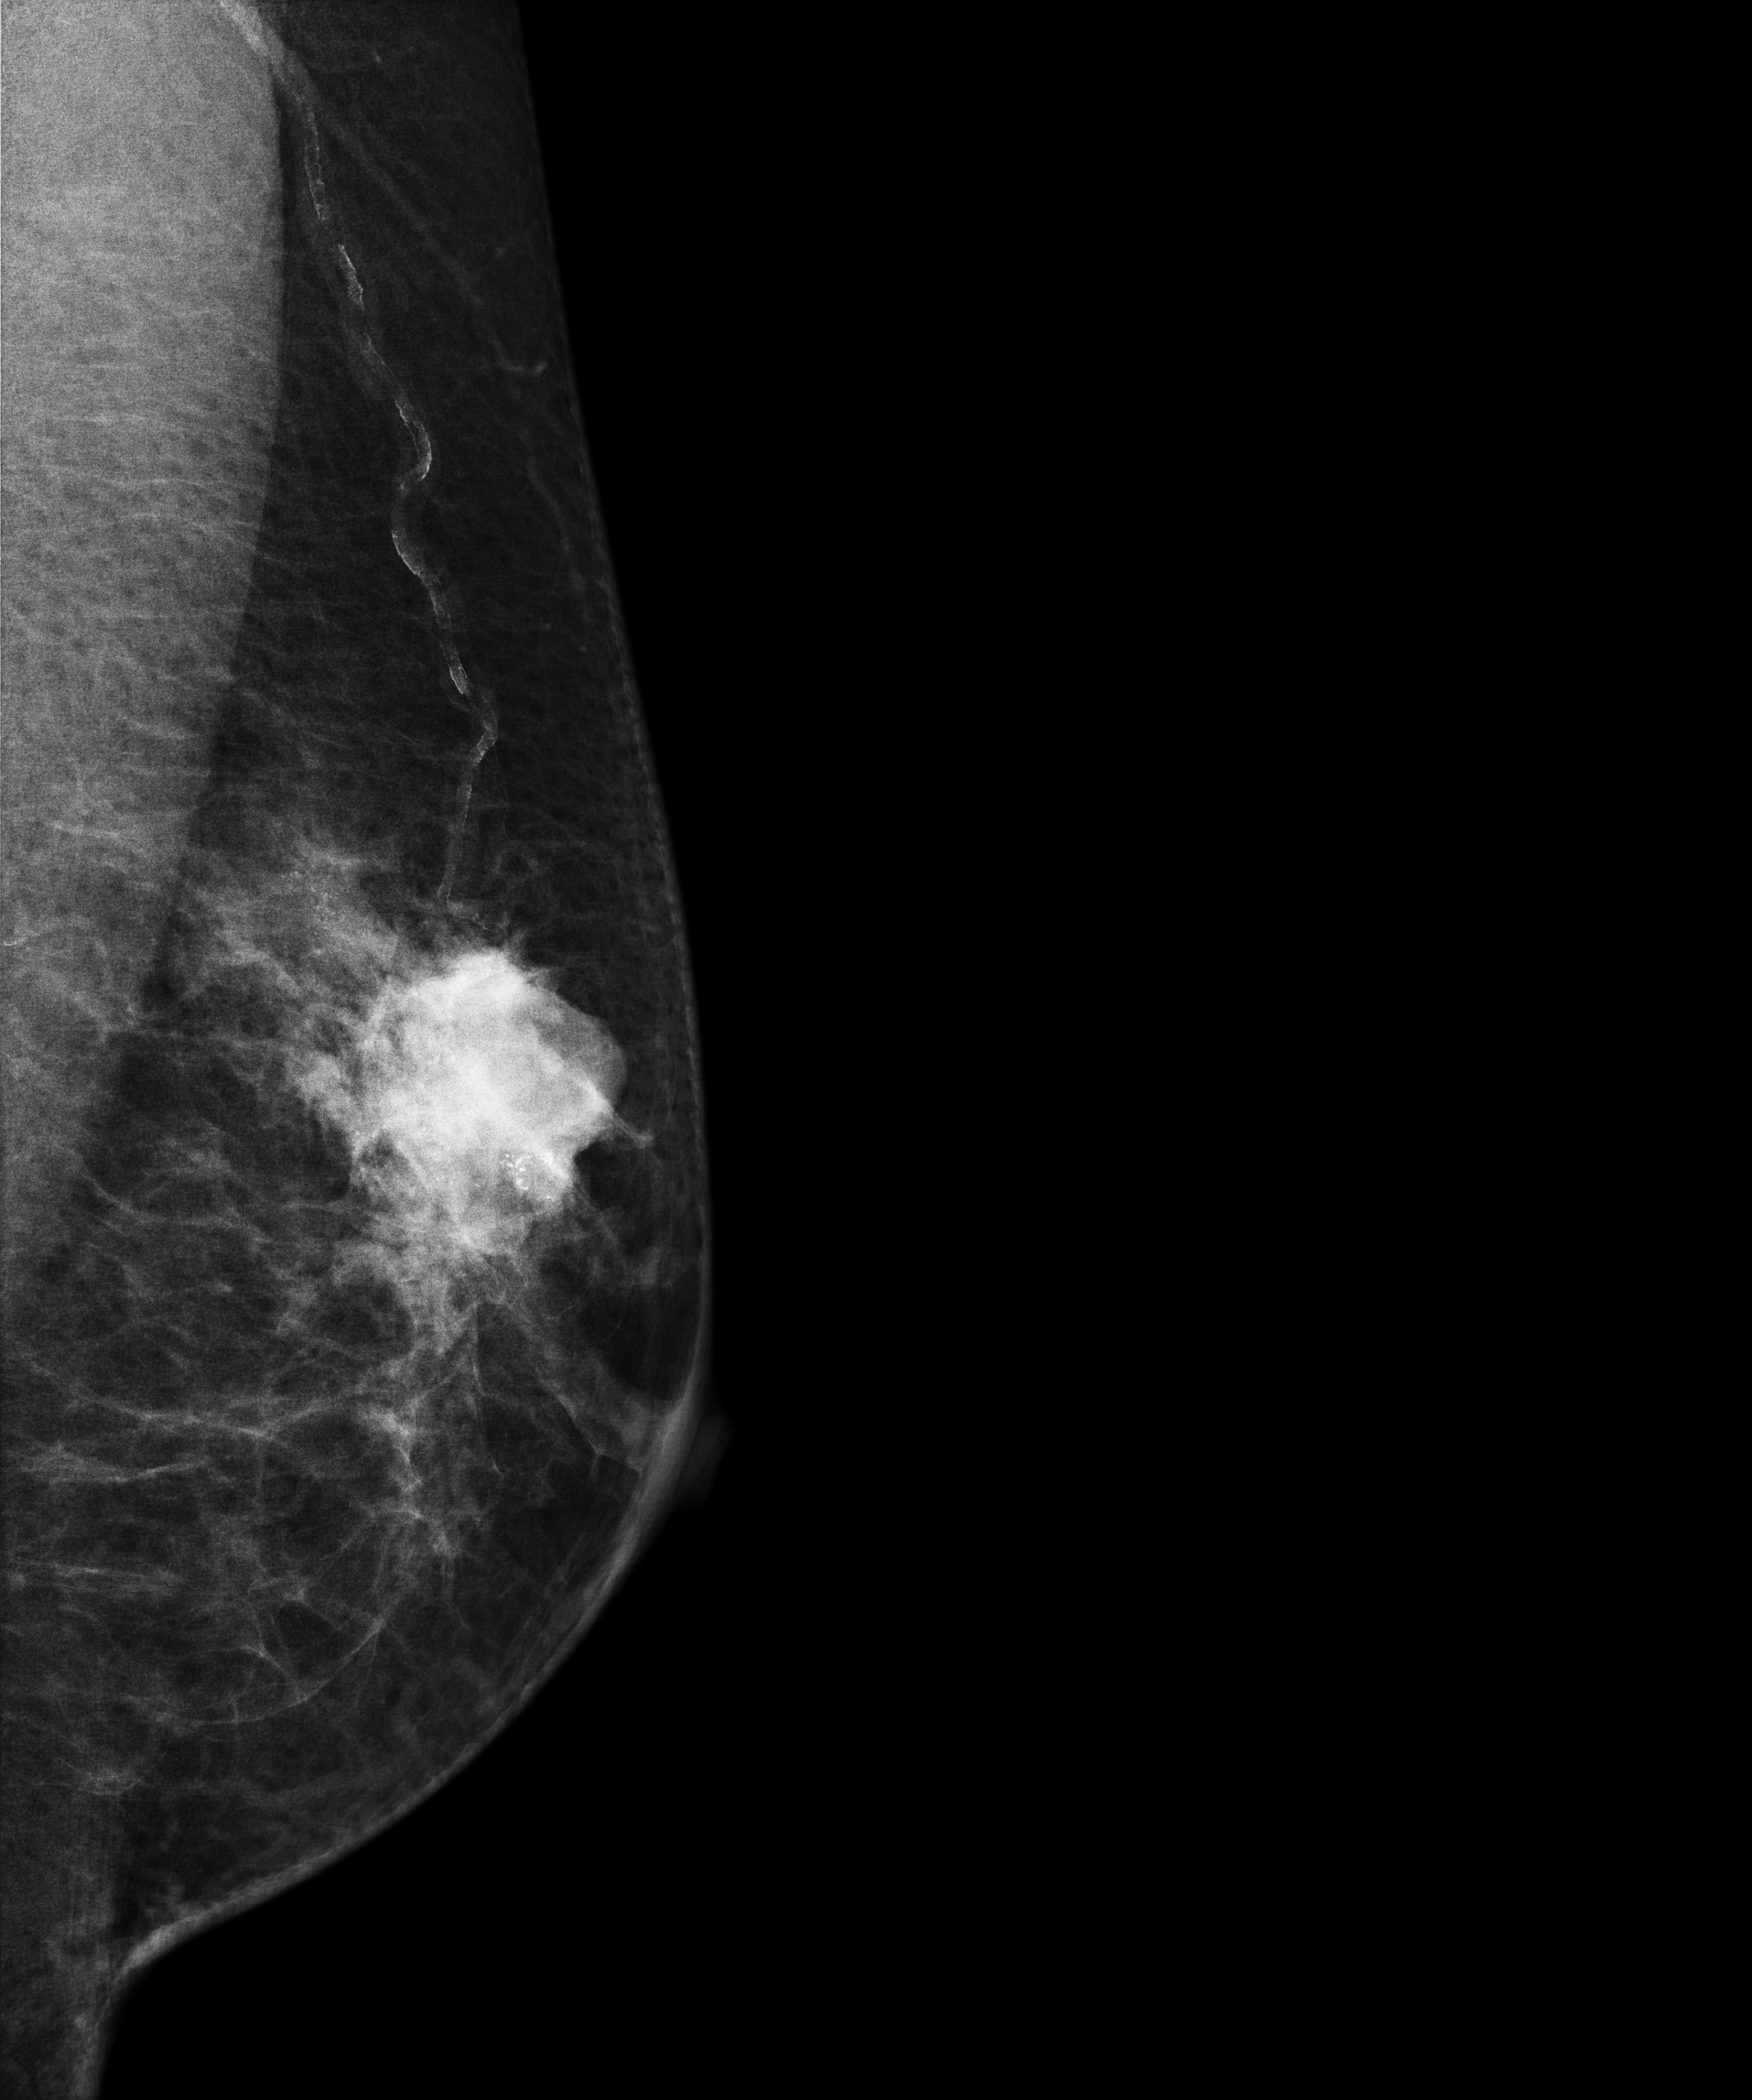
Mammogram, left breast, MLO view. Patient age 64.
This breast has a mass and calcifications, biopsy-proven malignant. Molecular subtype: luminal A.